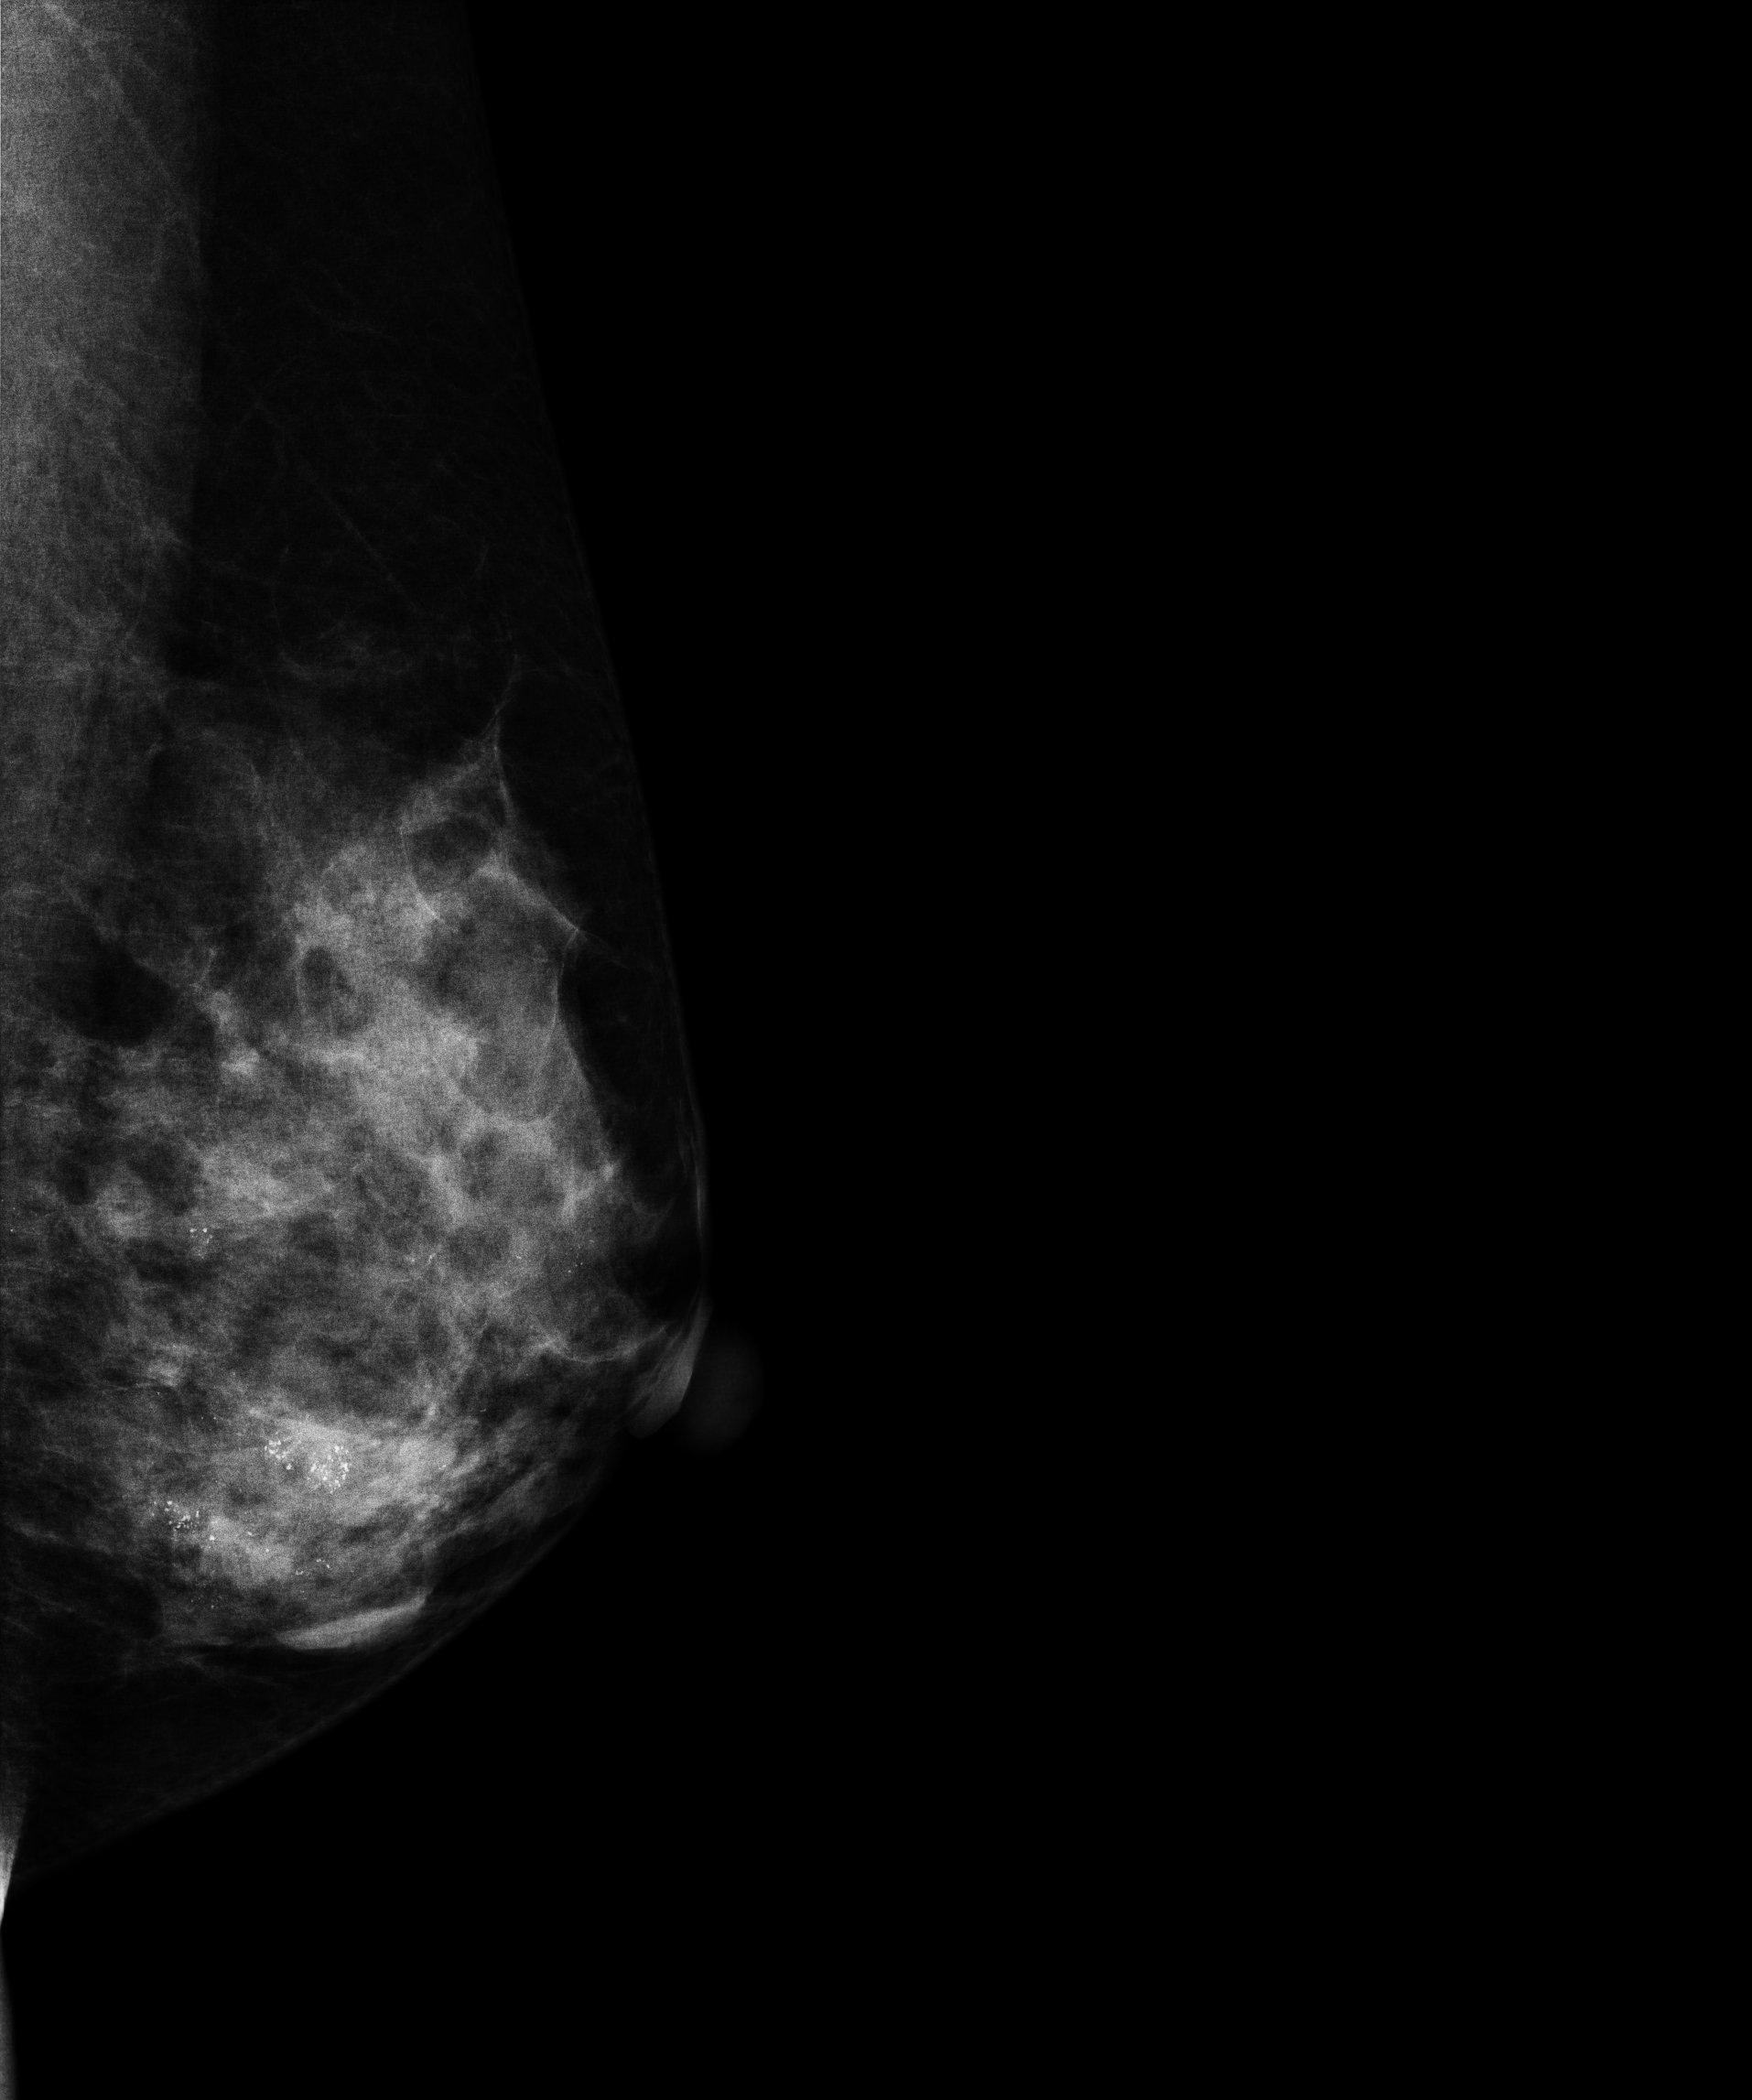
Left-breast mammogram, medio-lateral oblique. Patient age 45.
This breast has calcifications, pathology-confirmed malignant.